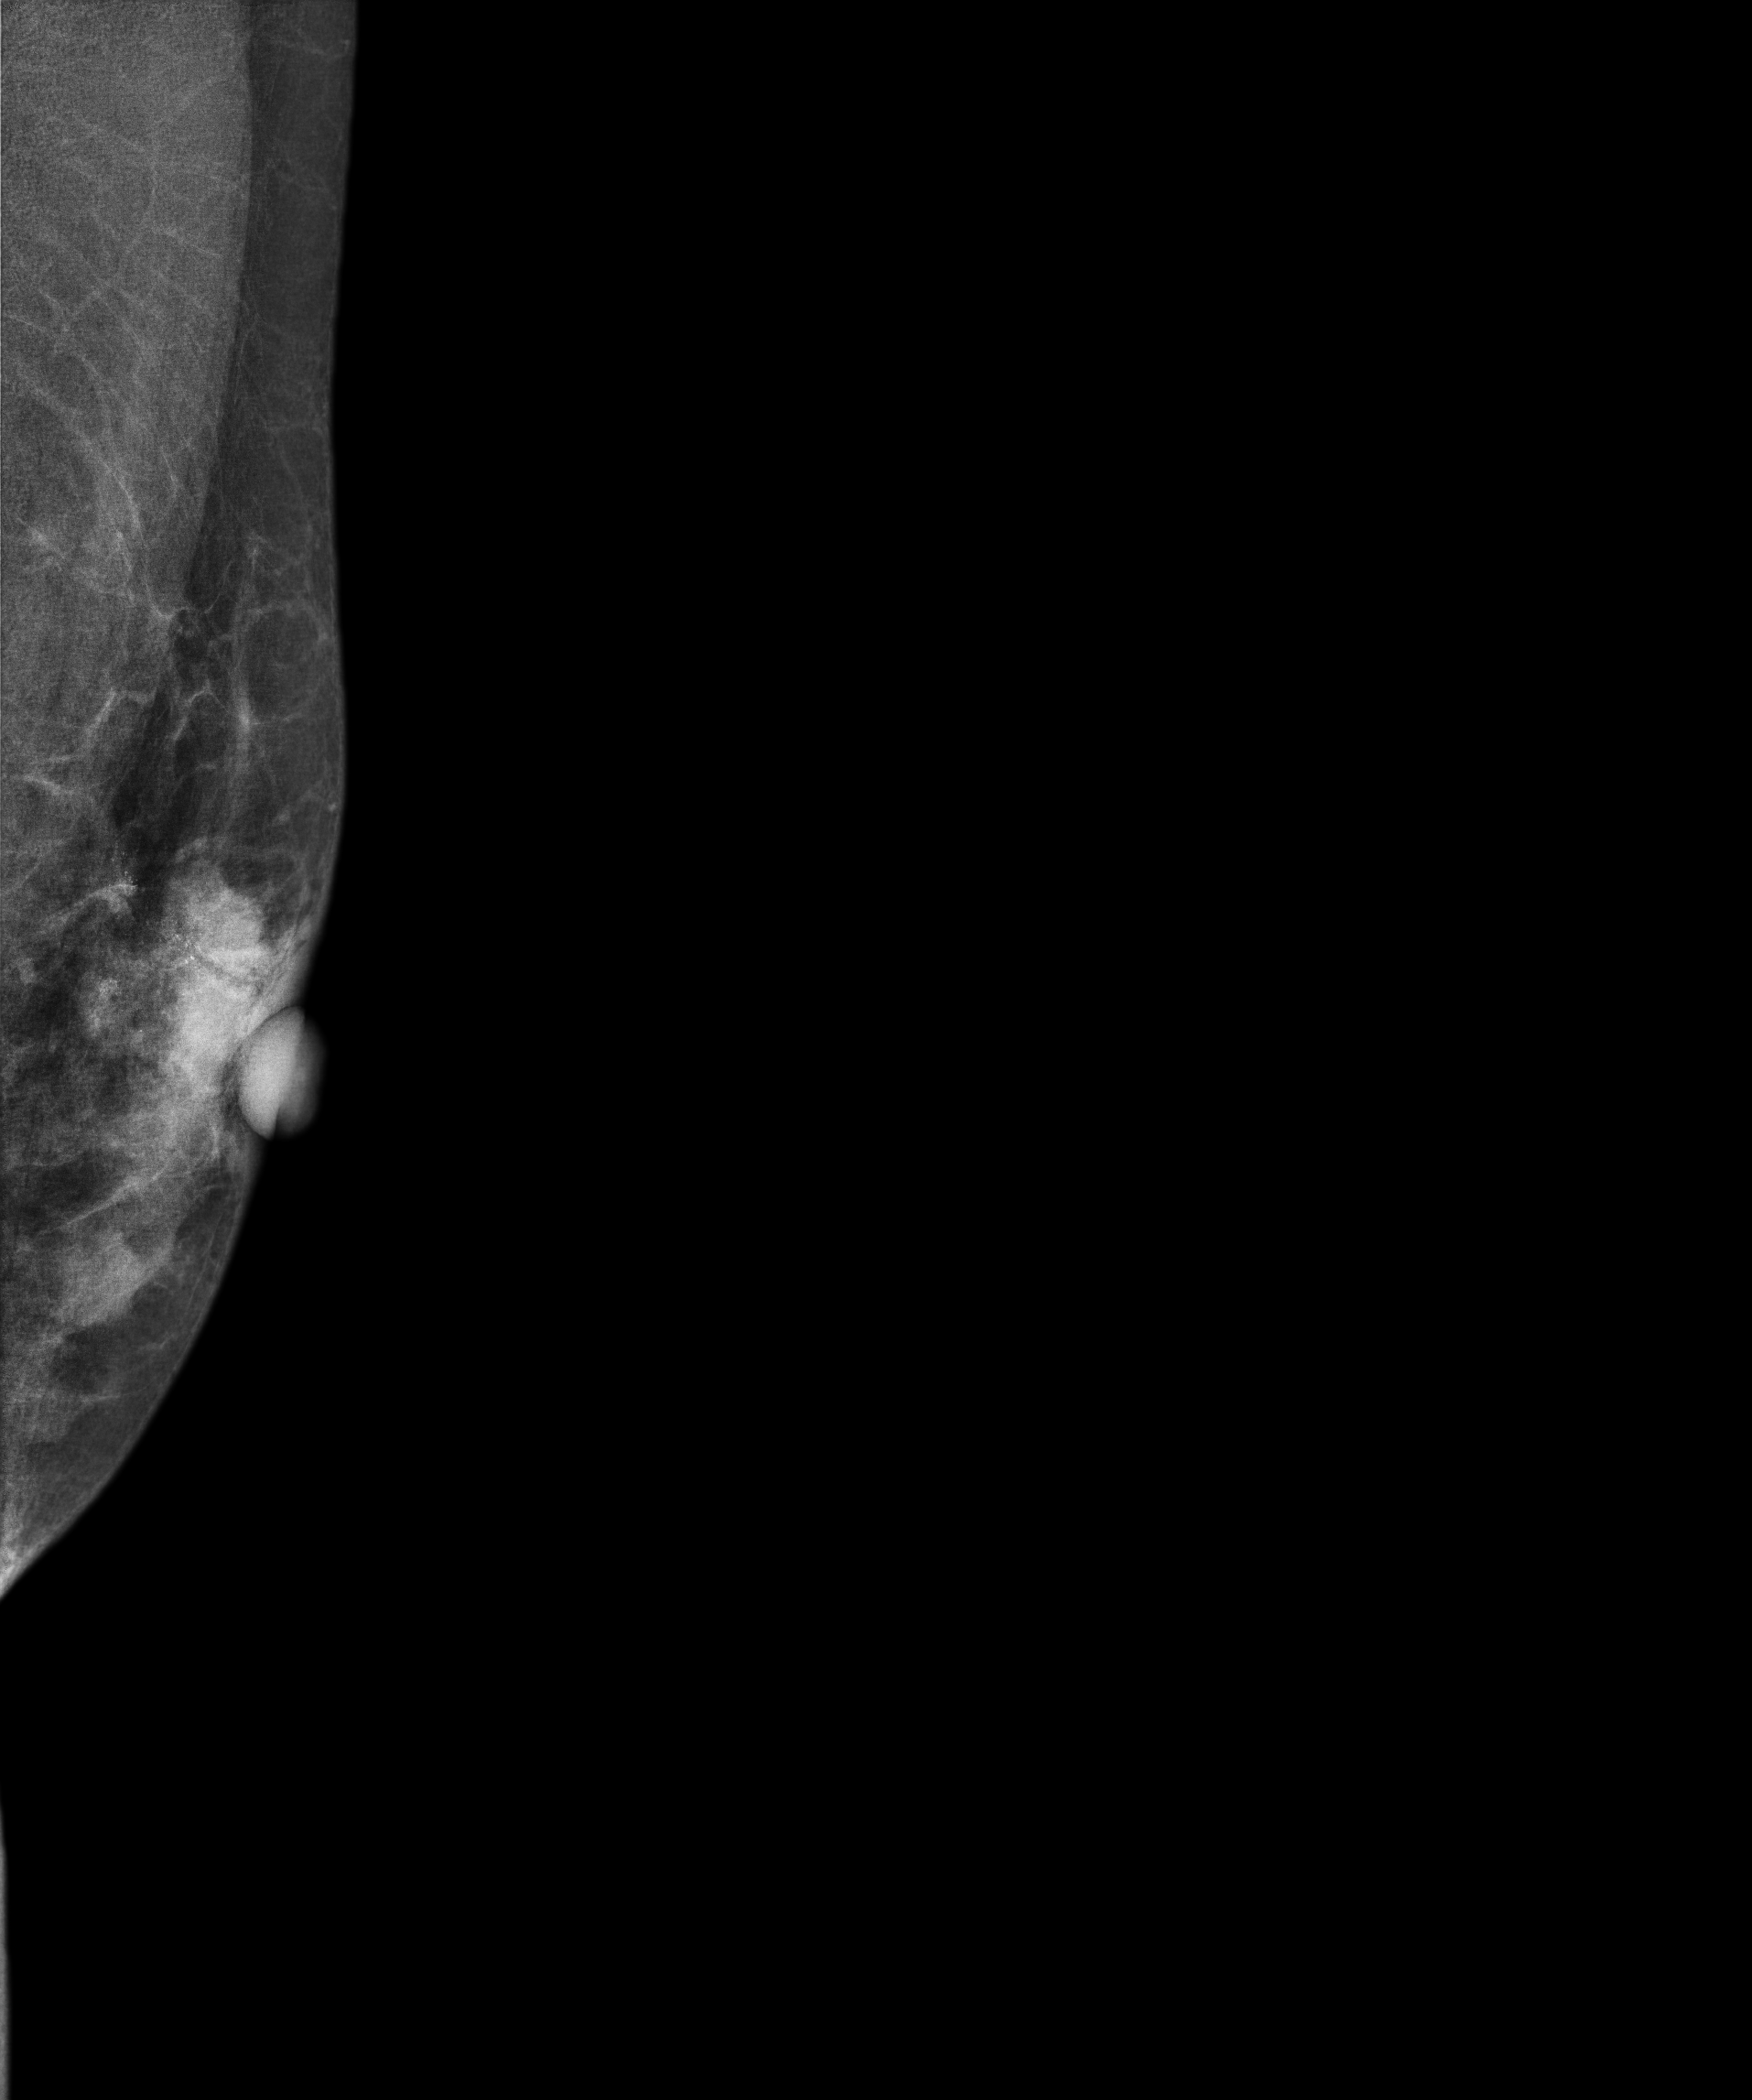
Mammogram — left MLO. Patient age 58.
This breast has calcifications, biopsy-proven malignant.